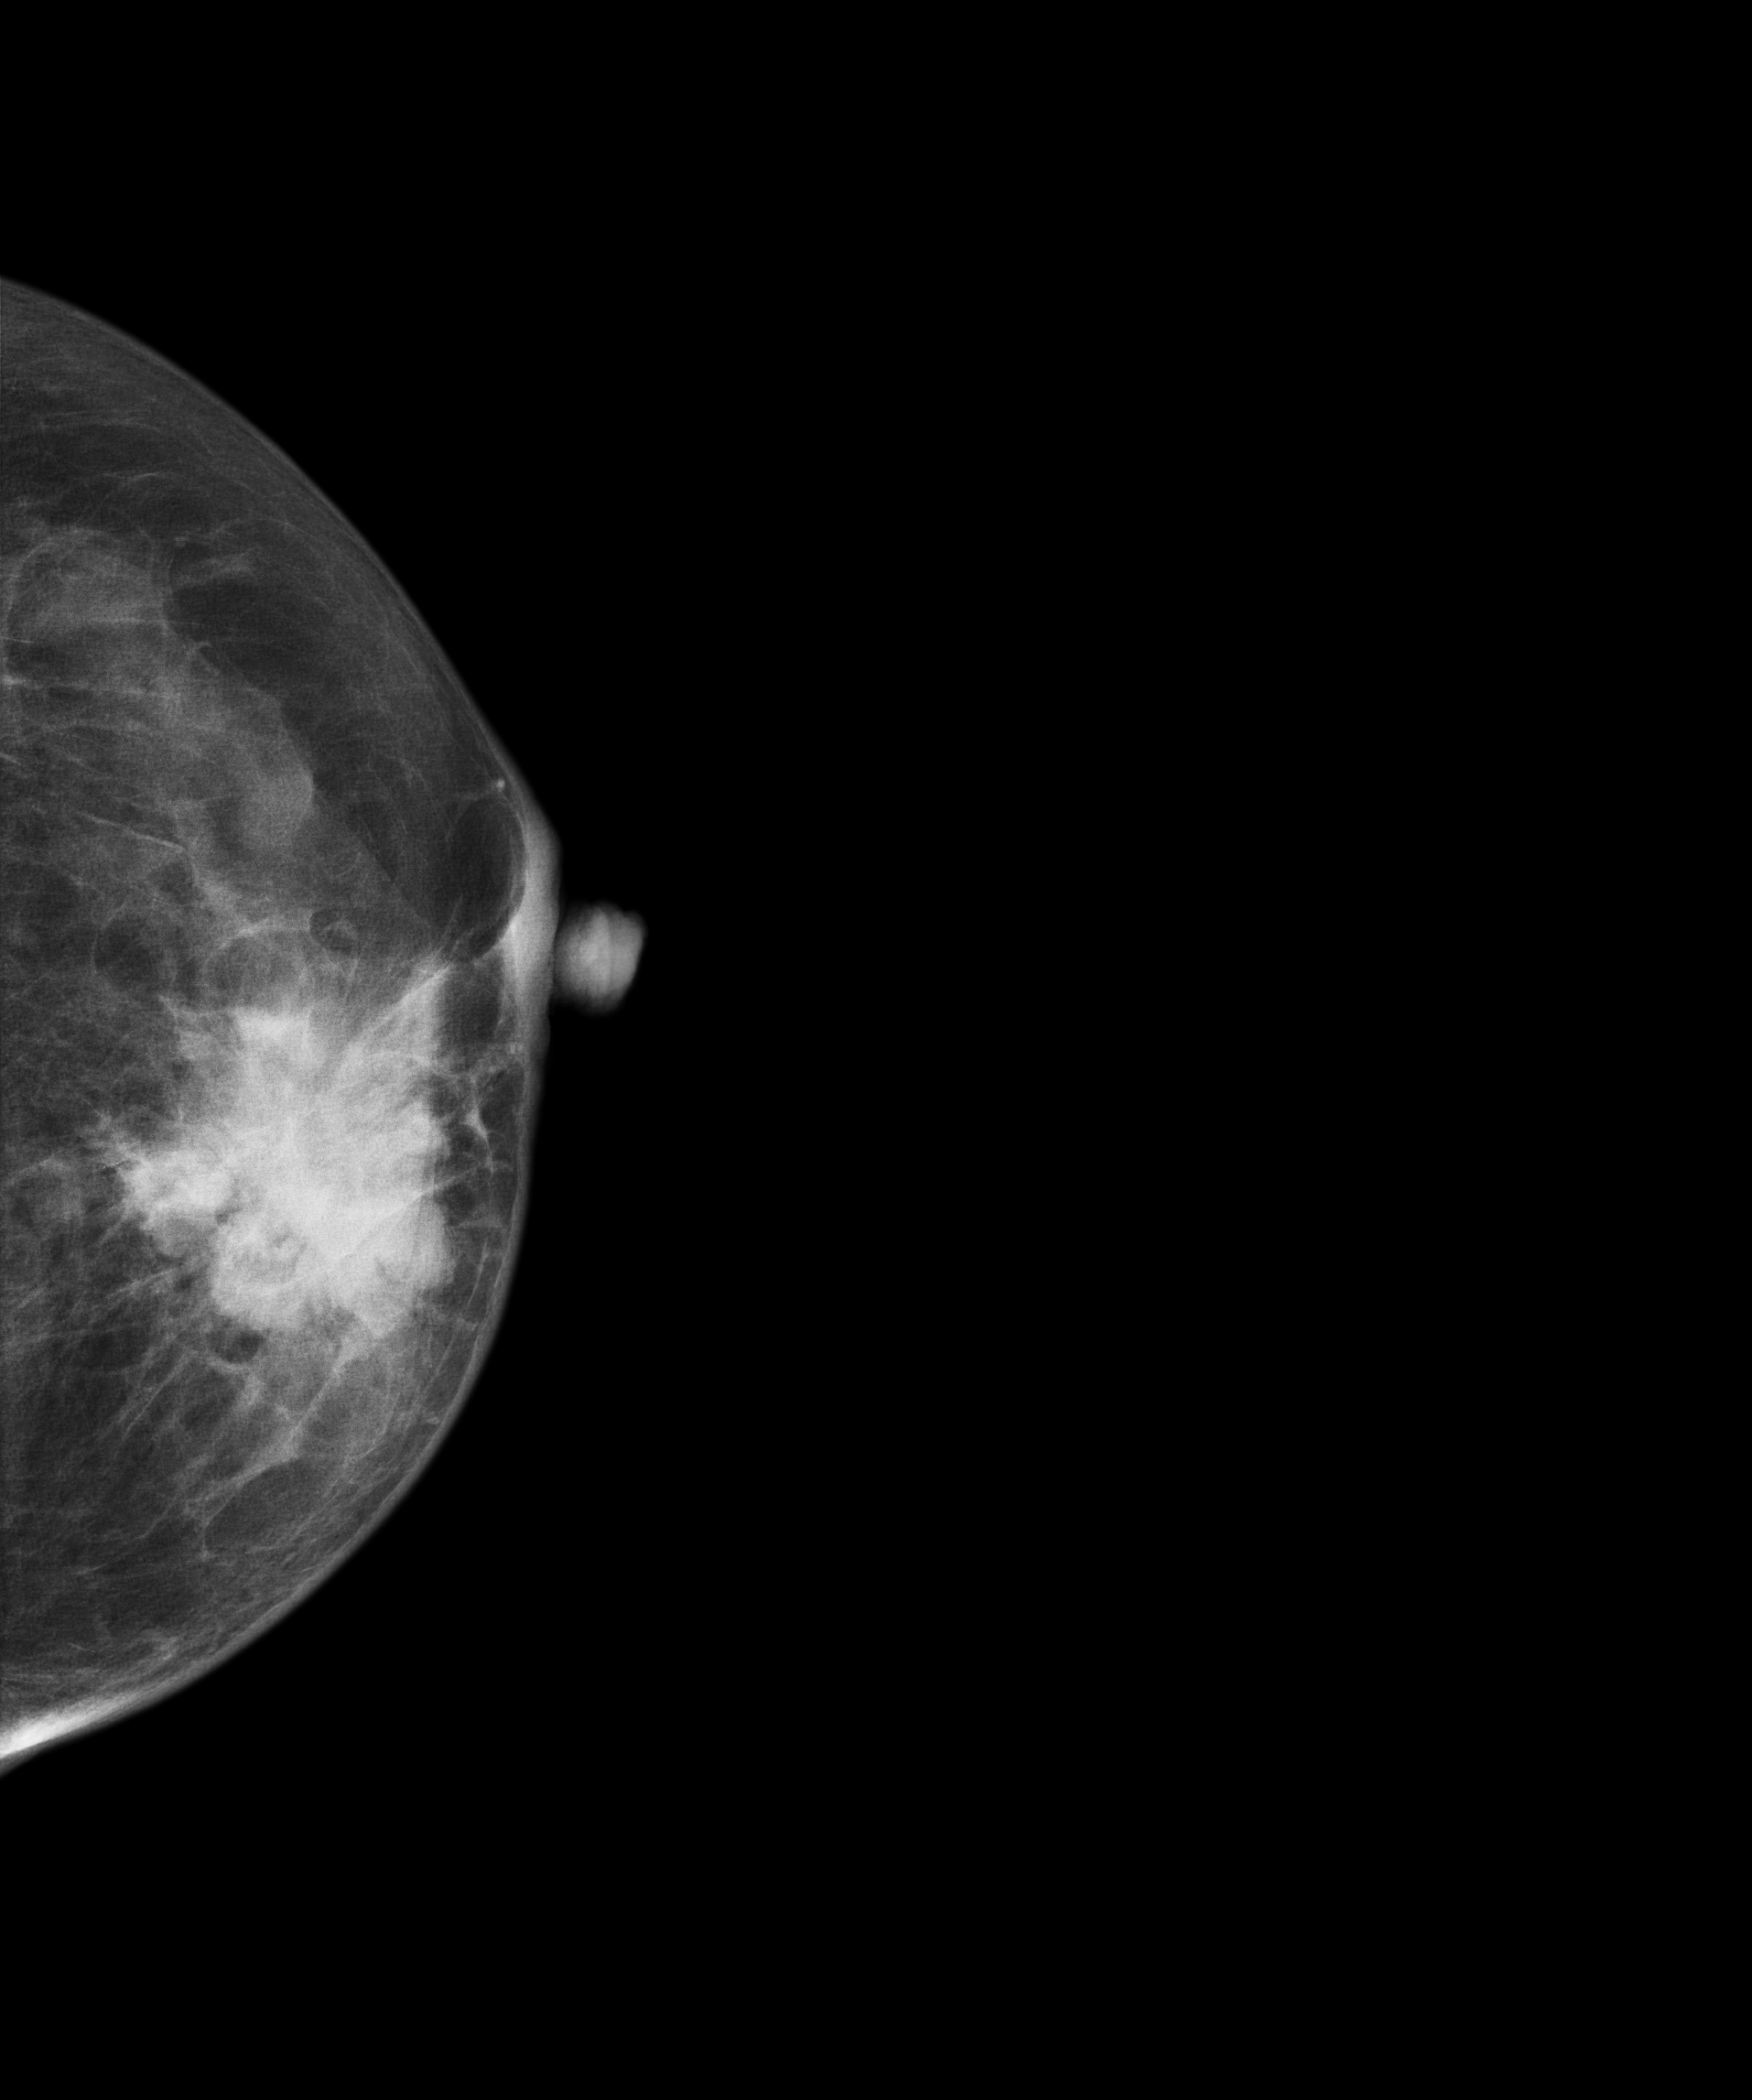
Digital mammography. Left breast, cranio-caudal projection. 58 y/o patient.
This breast has a mass, biopsy-proven malignant.